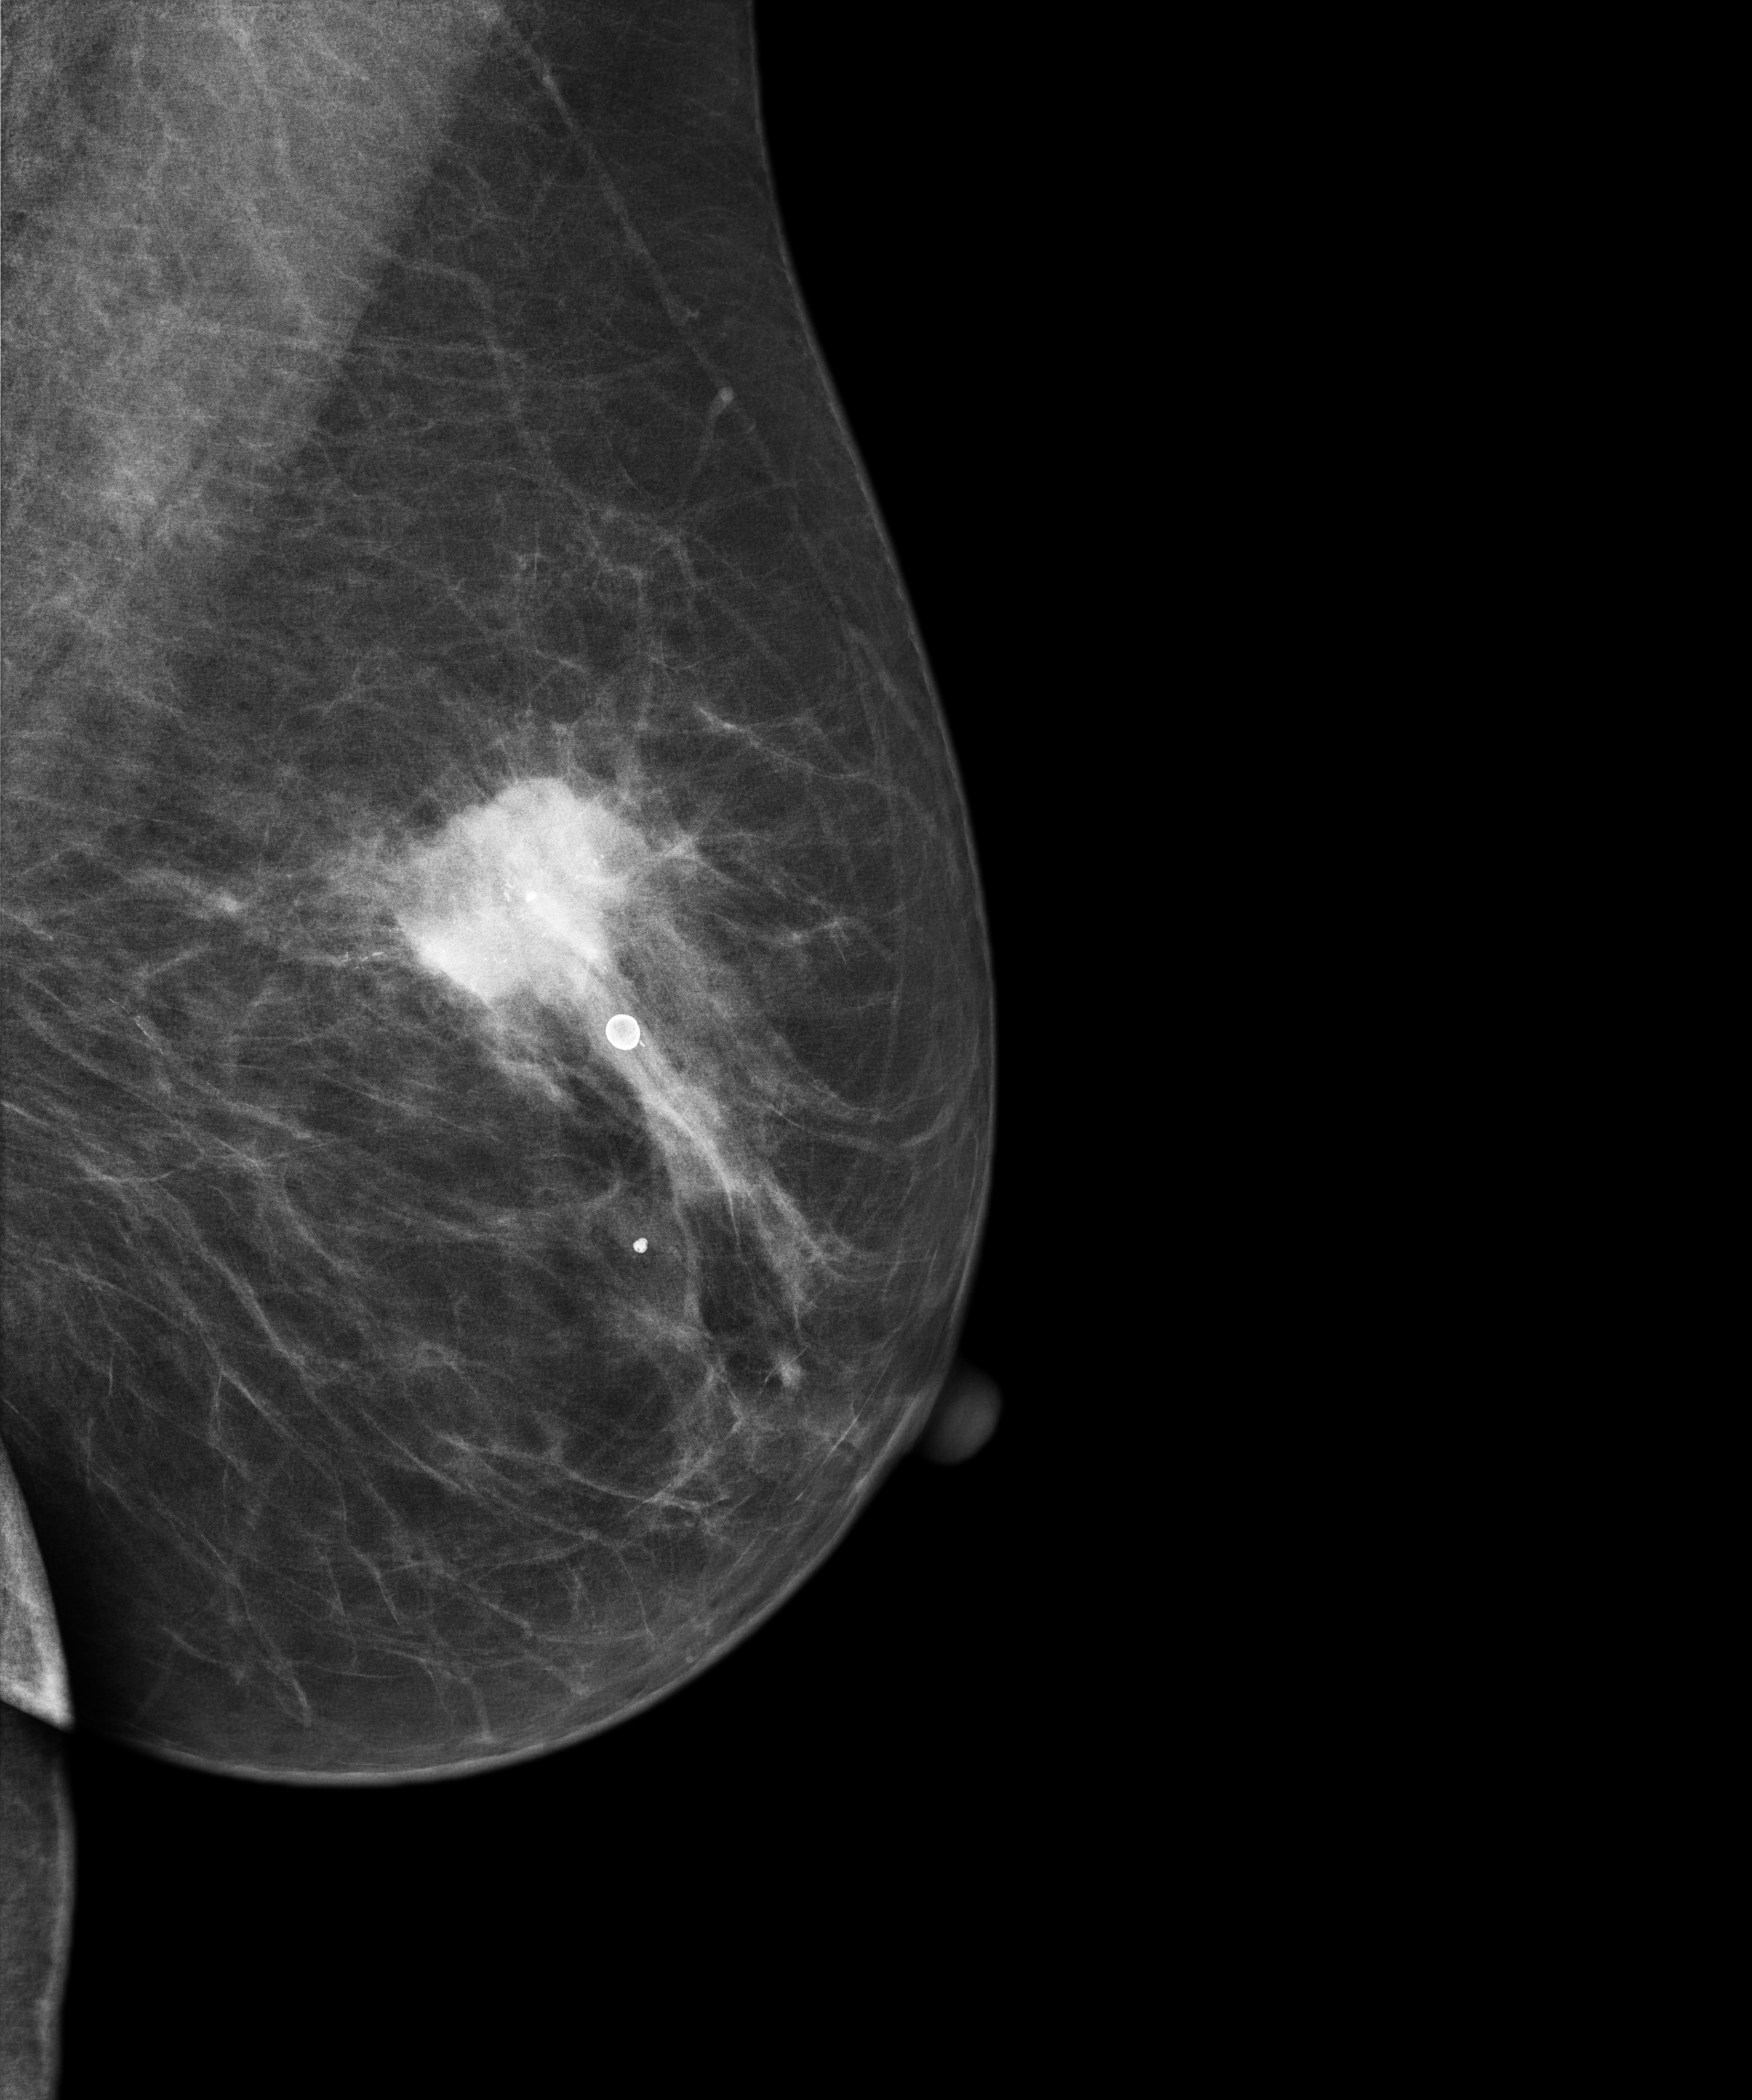
Left-breast mammogram, MLO. Patient age 62.
This breast has a mass and calcifications, pathology-confirmed malignant.